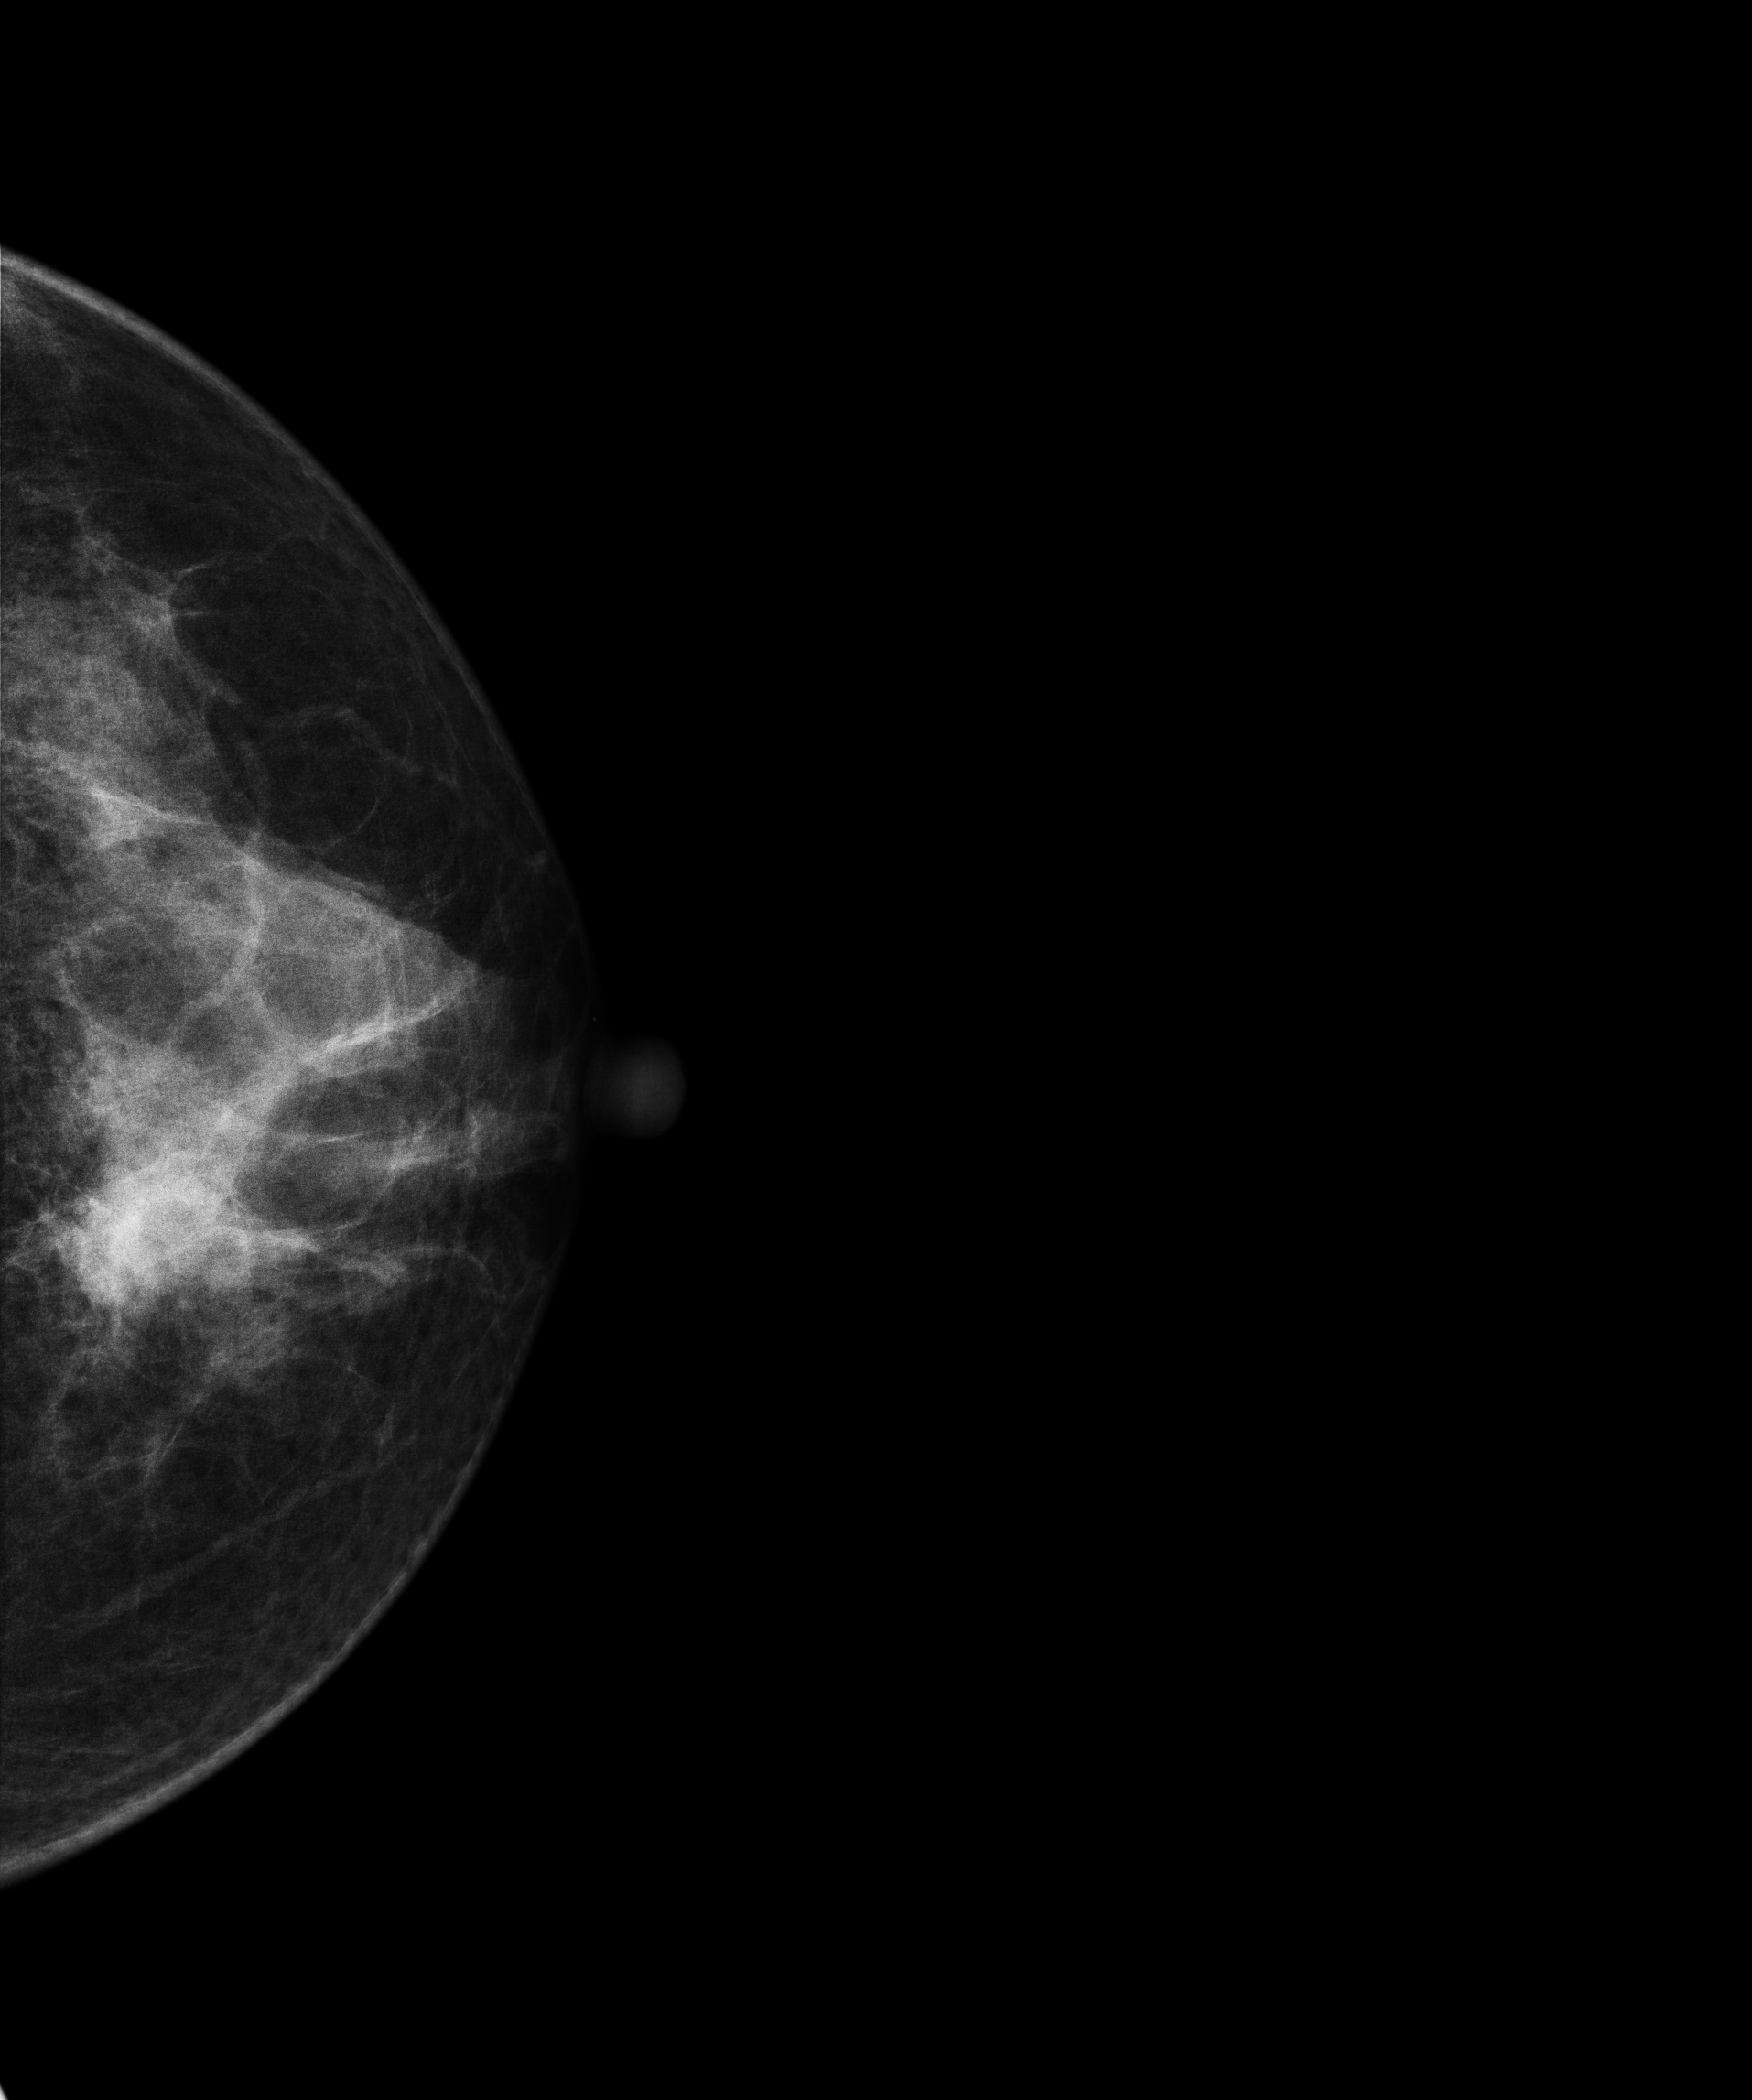
Mammogram, left breast, CC view. 46 y/o patient.
This breast has a mass, biopsy-confirmed malignant.